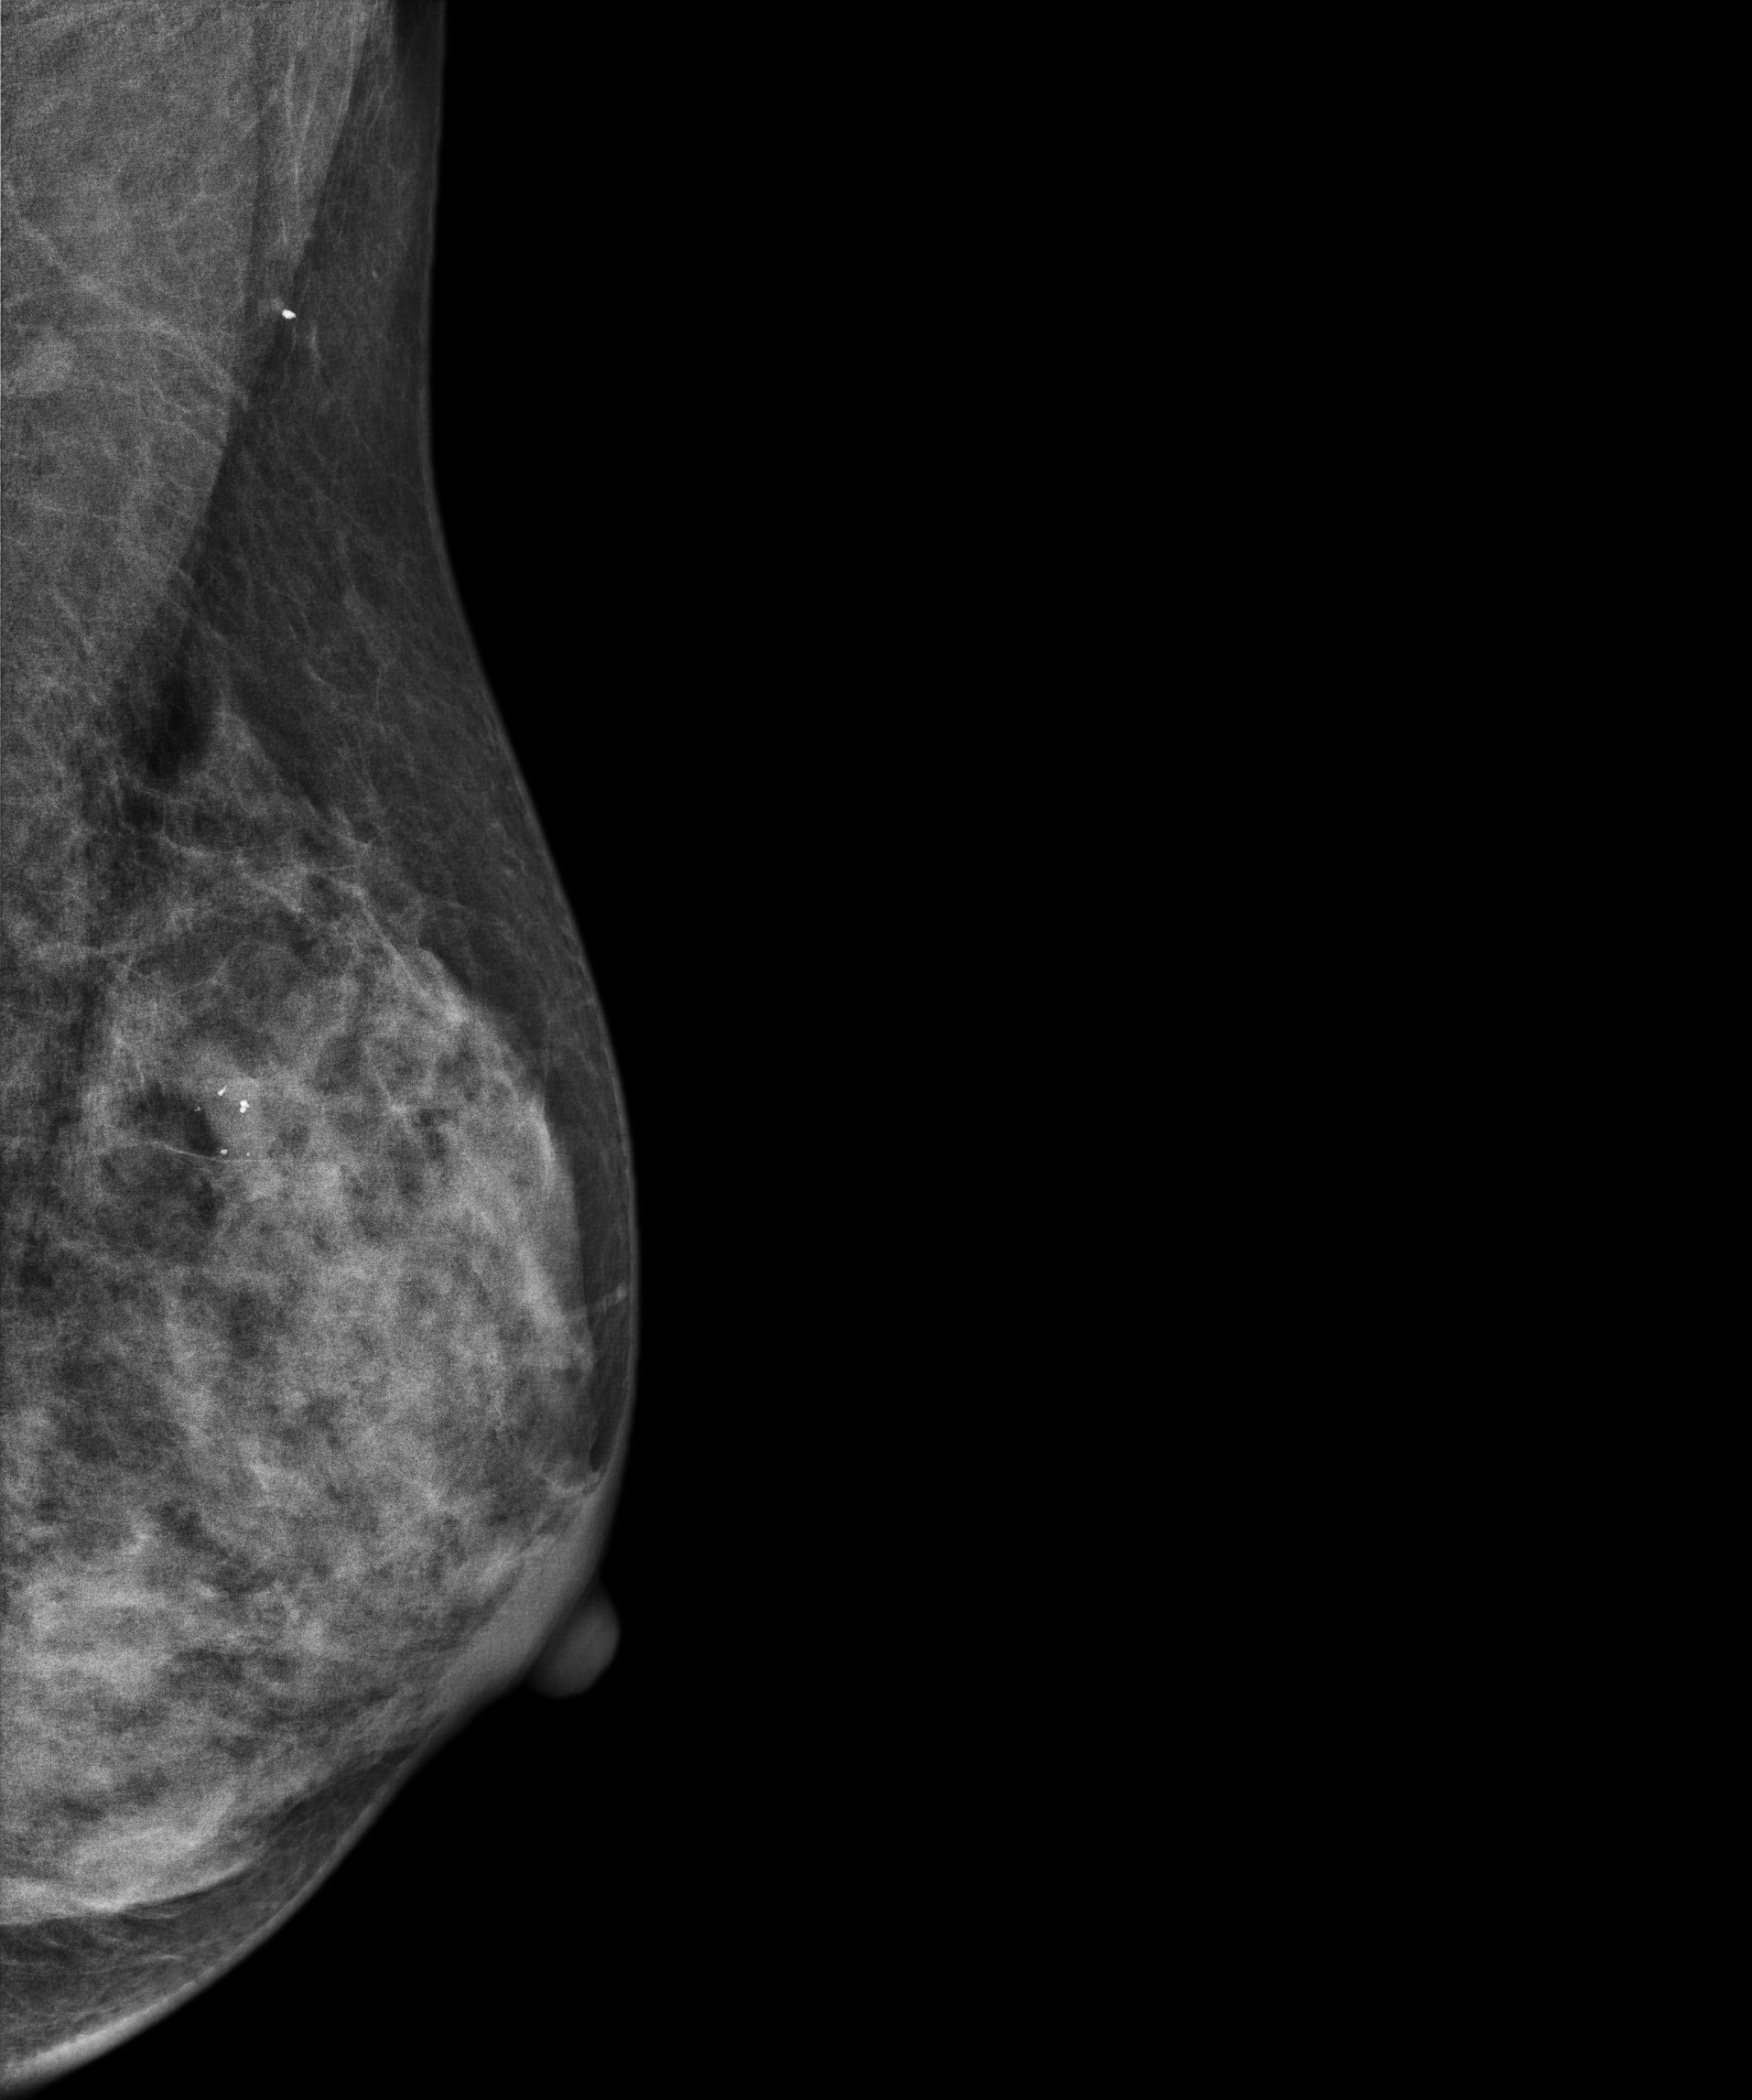
Mammogram, left breast, MLO view. 45-year-old patient.
This breast has a mass and calcifications, pathology-confirmed benign.